Mammogram — left medio-lateral oblique. 58 y/o patient.
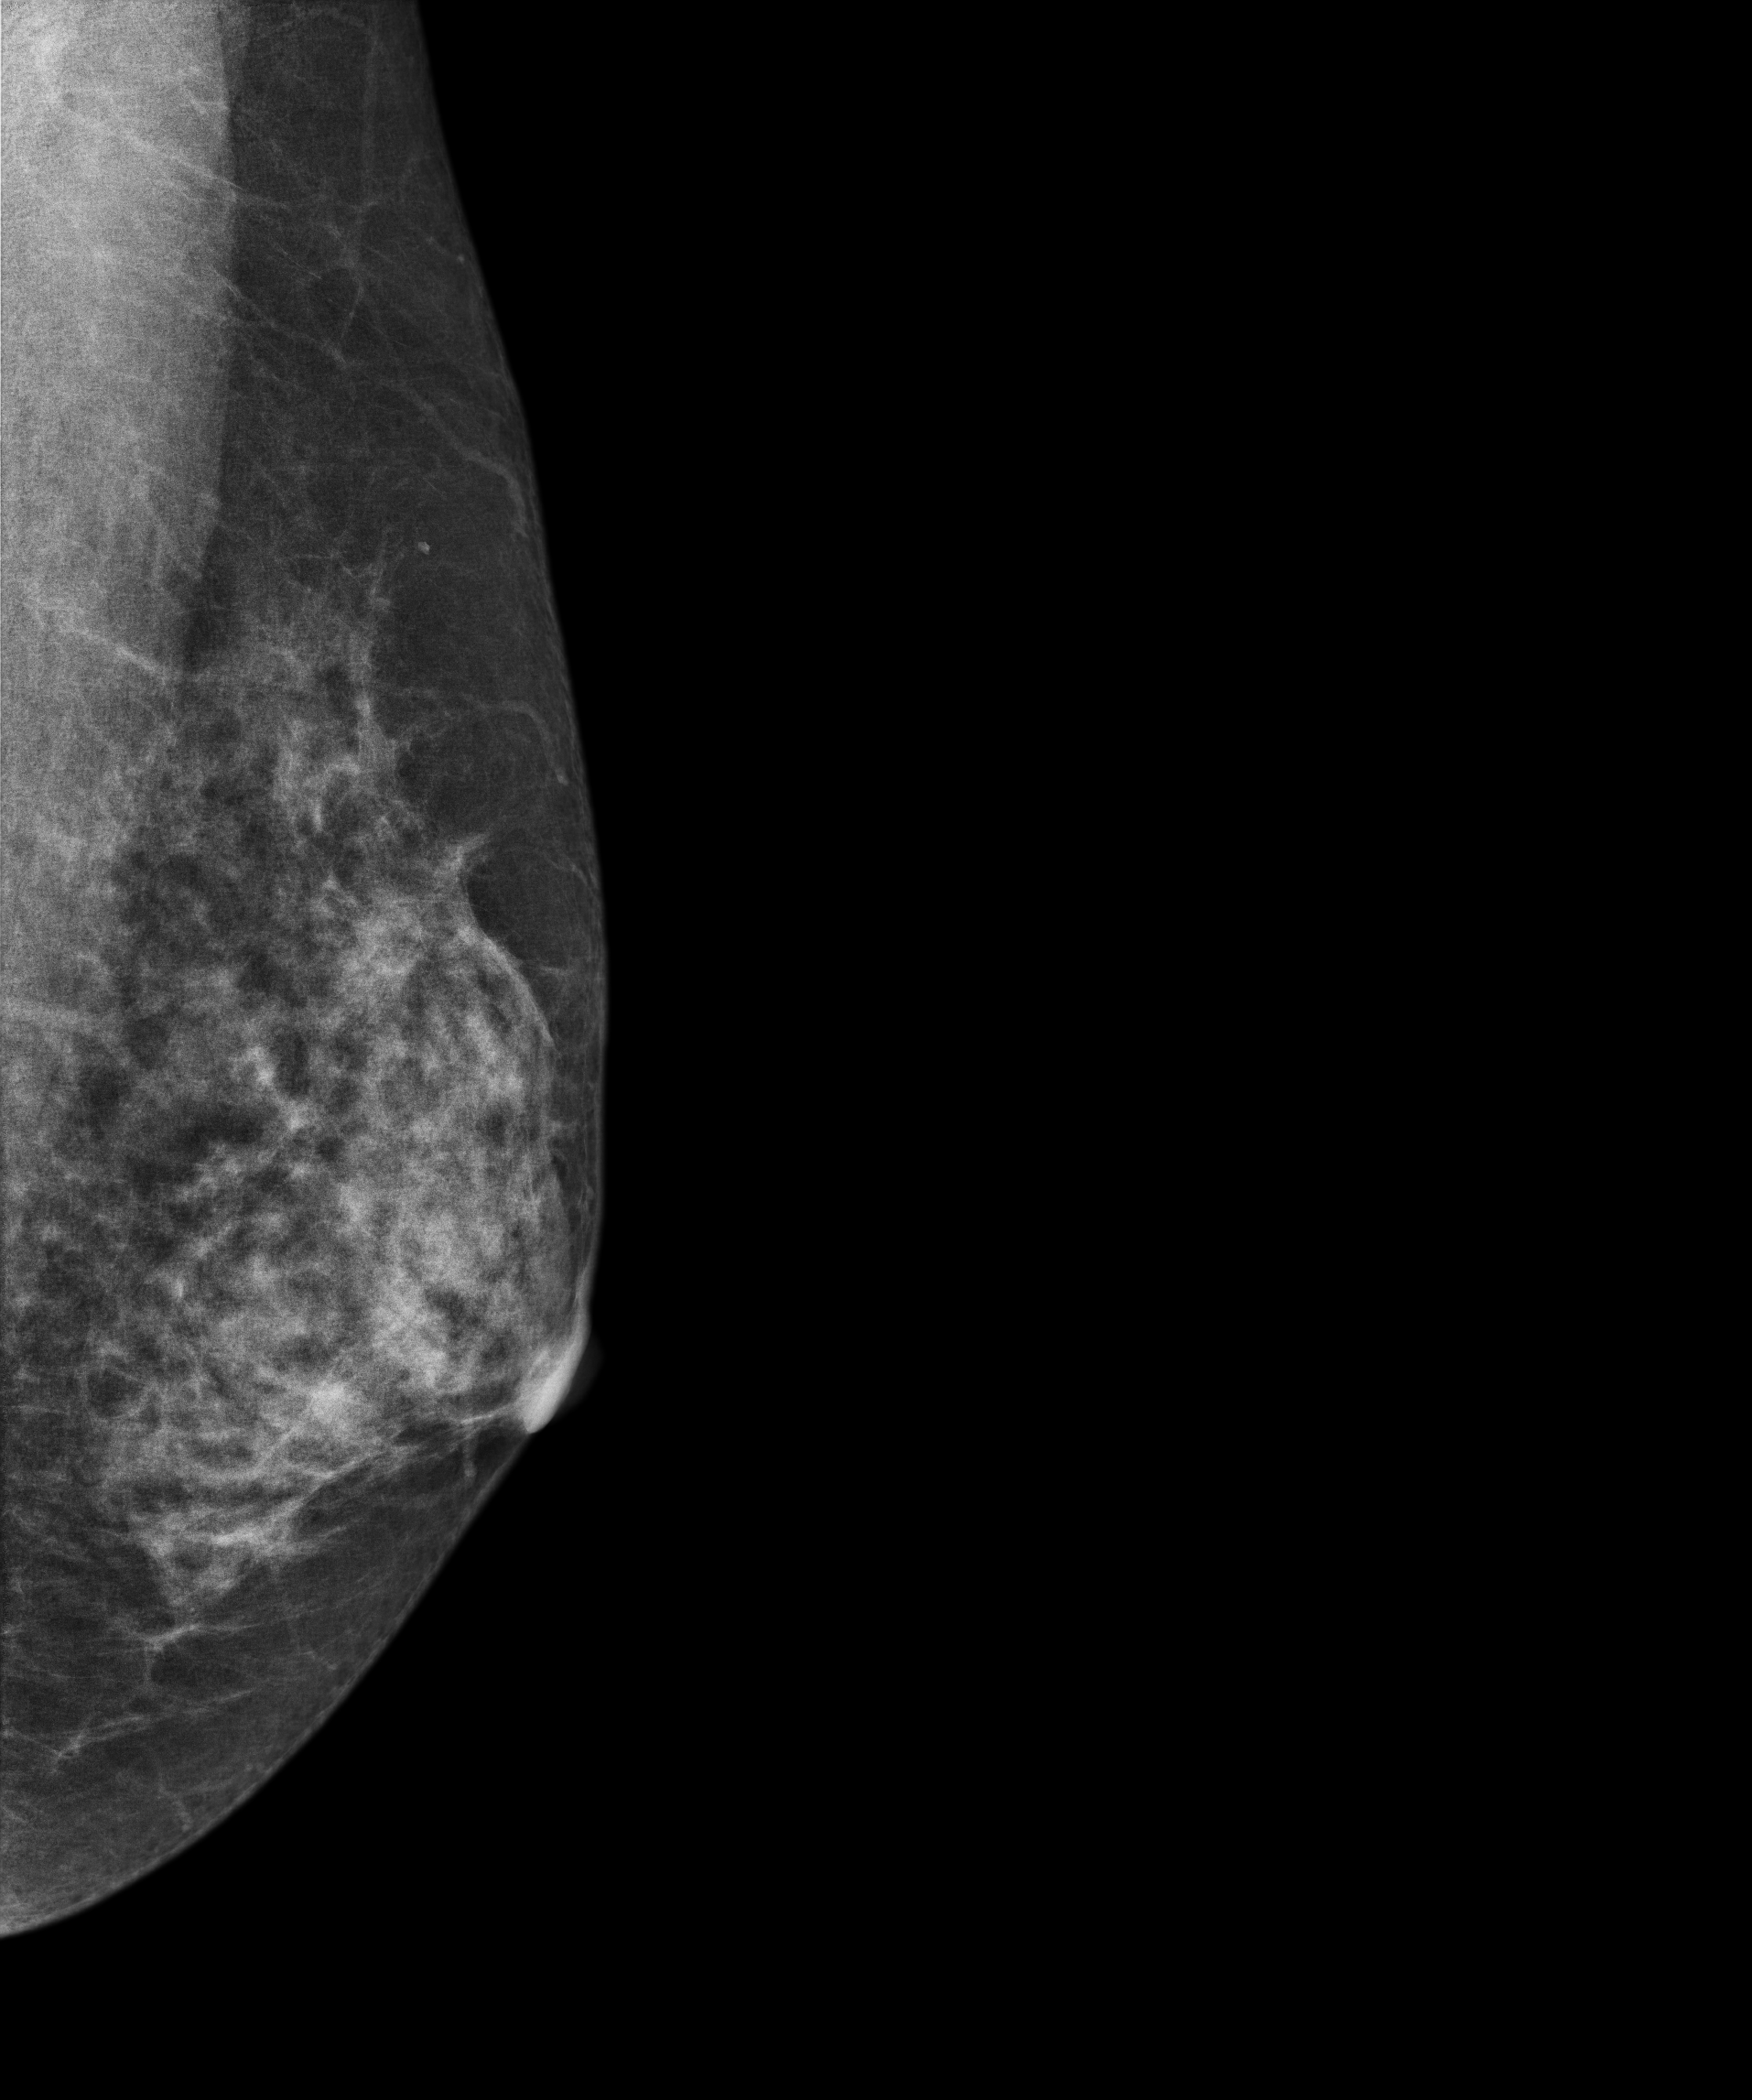
Contralateral breast — no documented abnormality on this side.